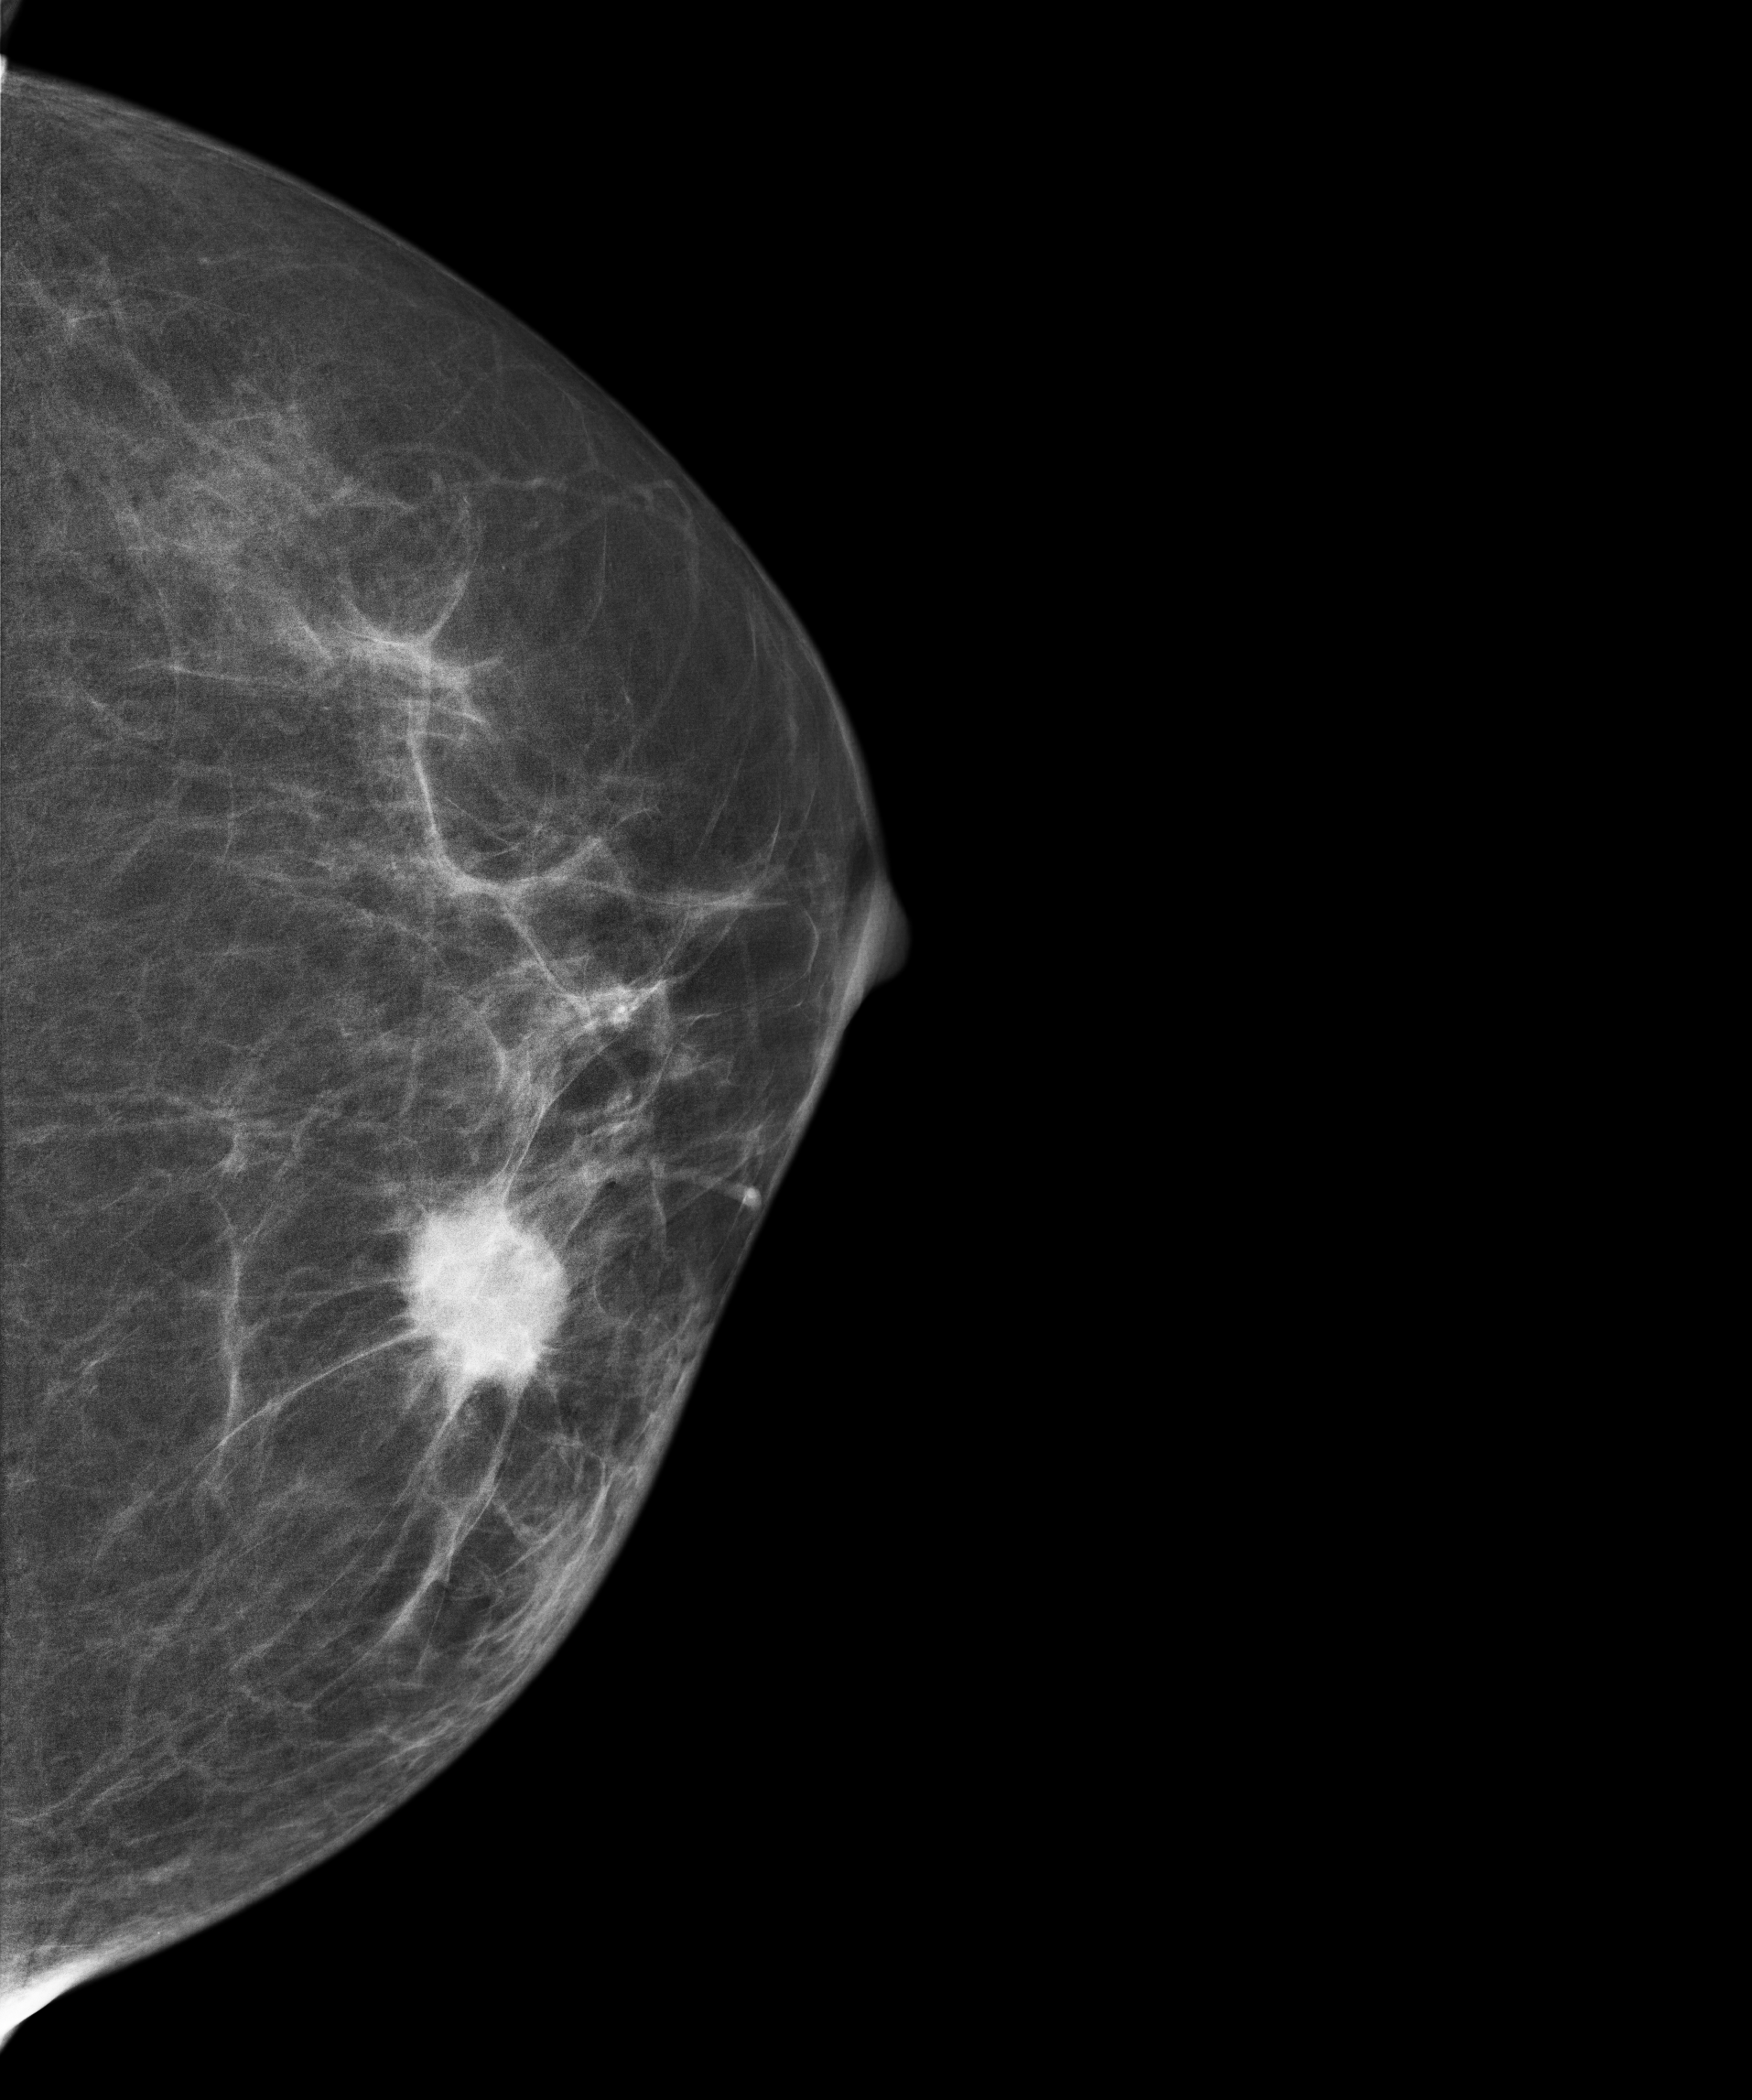
Left-breast mammogram, CC. Patient age 69.
This breast has a mass, histologically confirmed malignant. Molecular subtype: luminal A.